Right-breast mammogram, CC. 36-year-old patient.
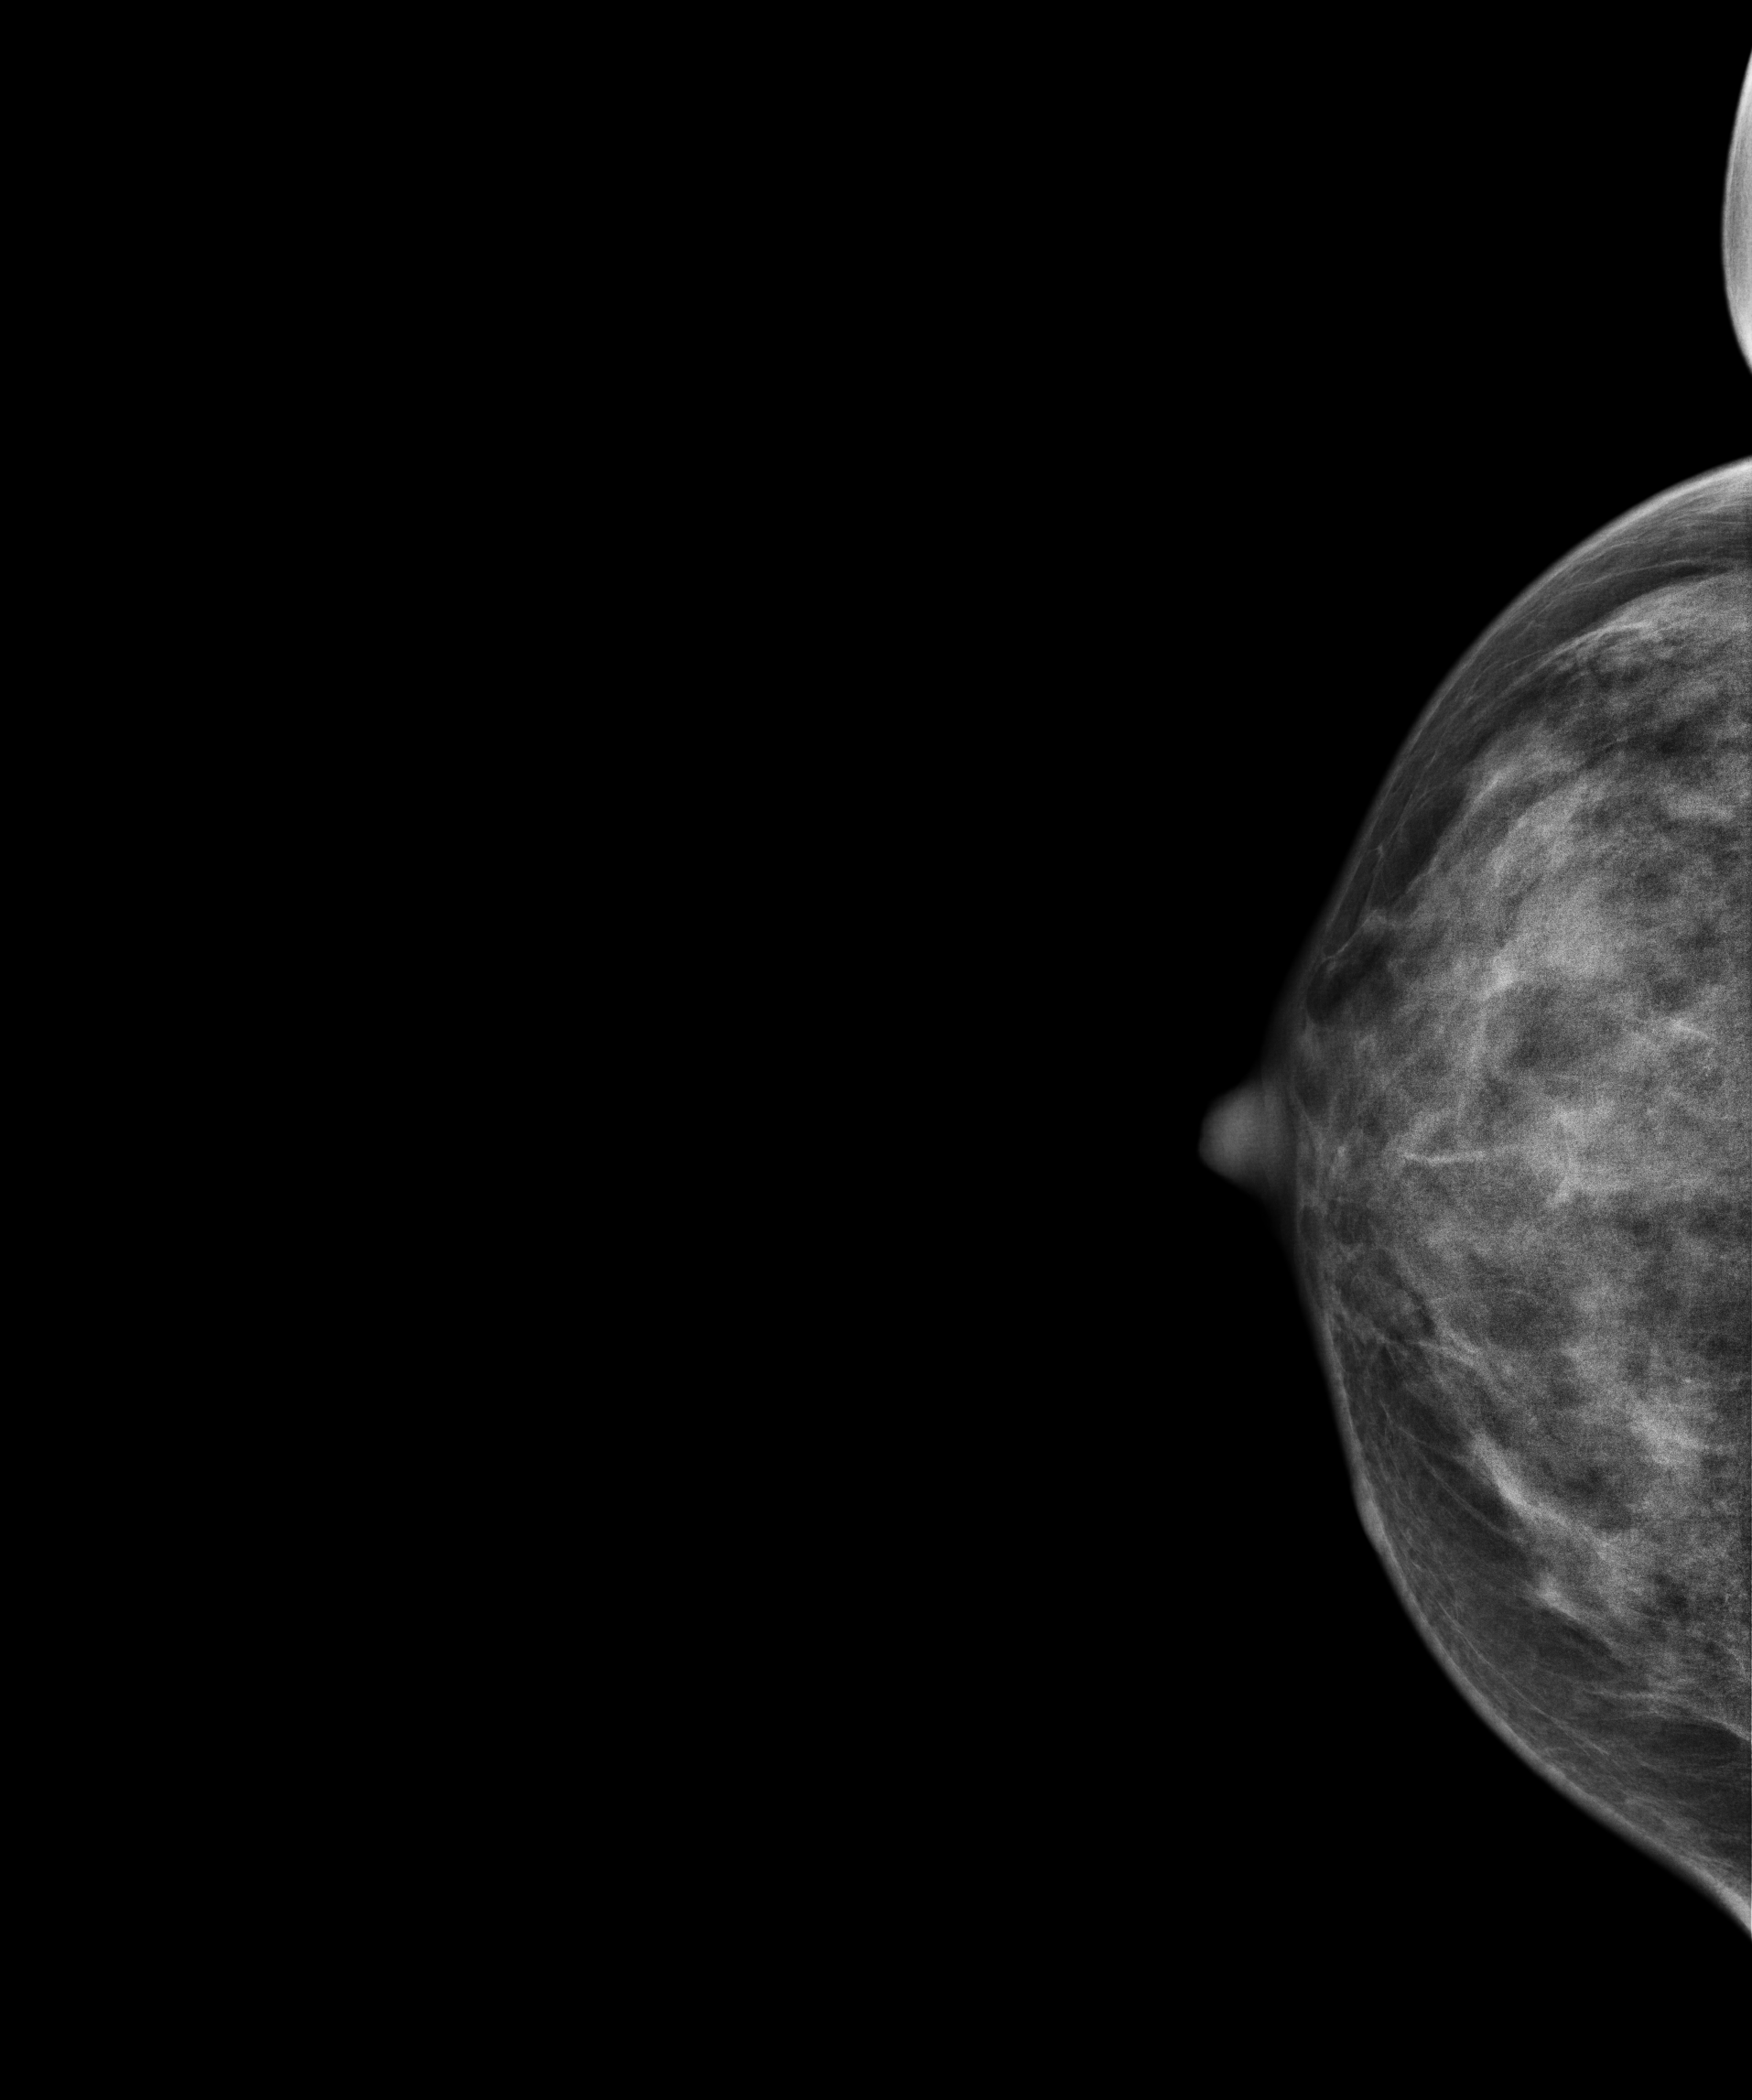
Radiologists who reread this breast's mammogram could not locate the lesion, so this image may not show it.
This breast has a mass, pathology-confirmed benign.